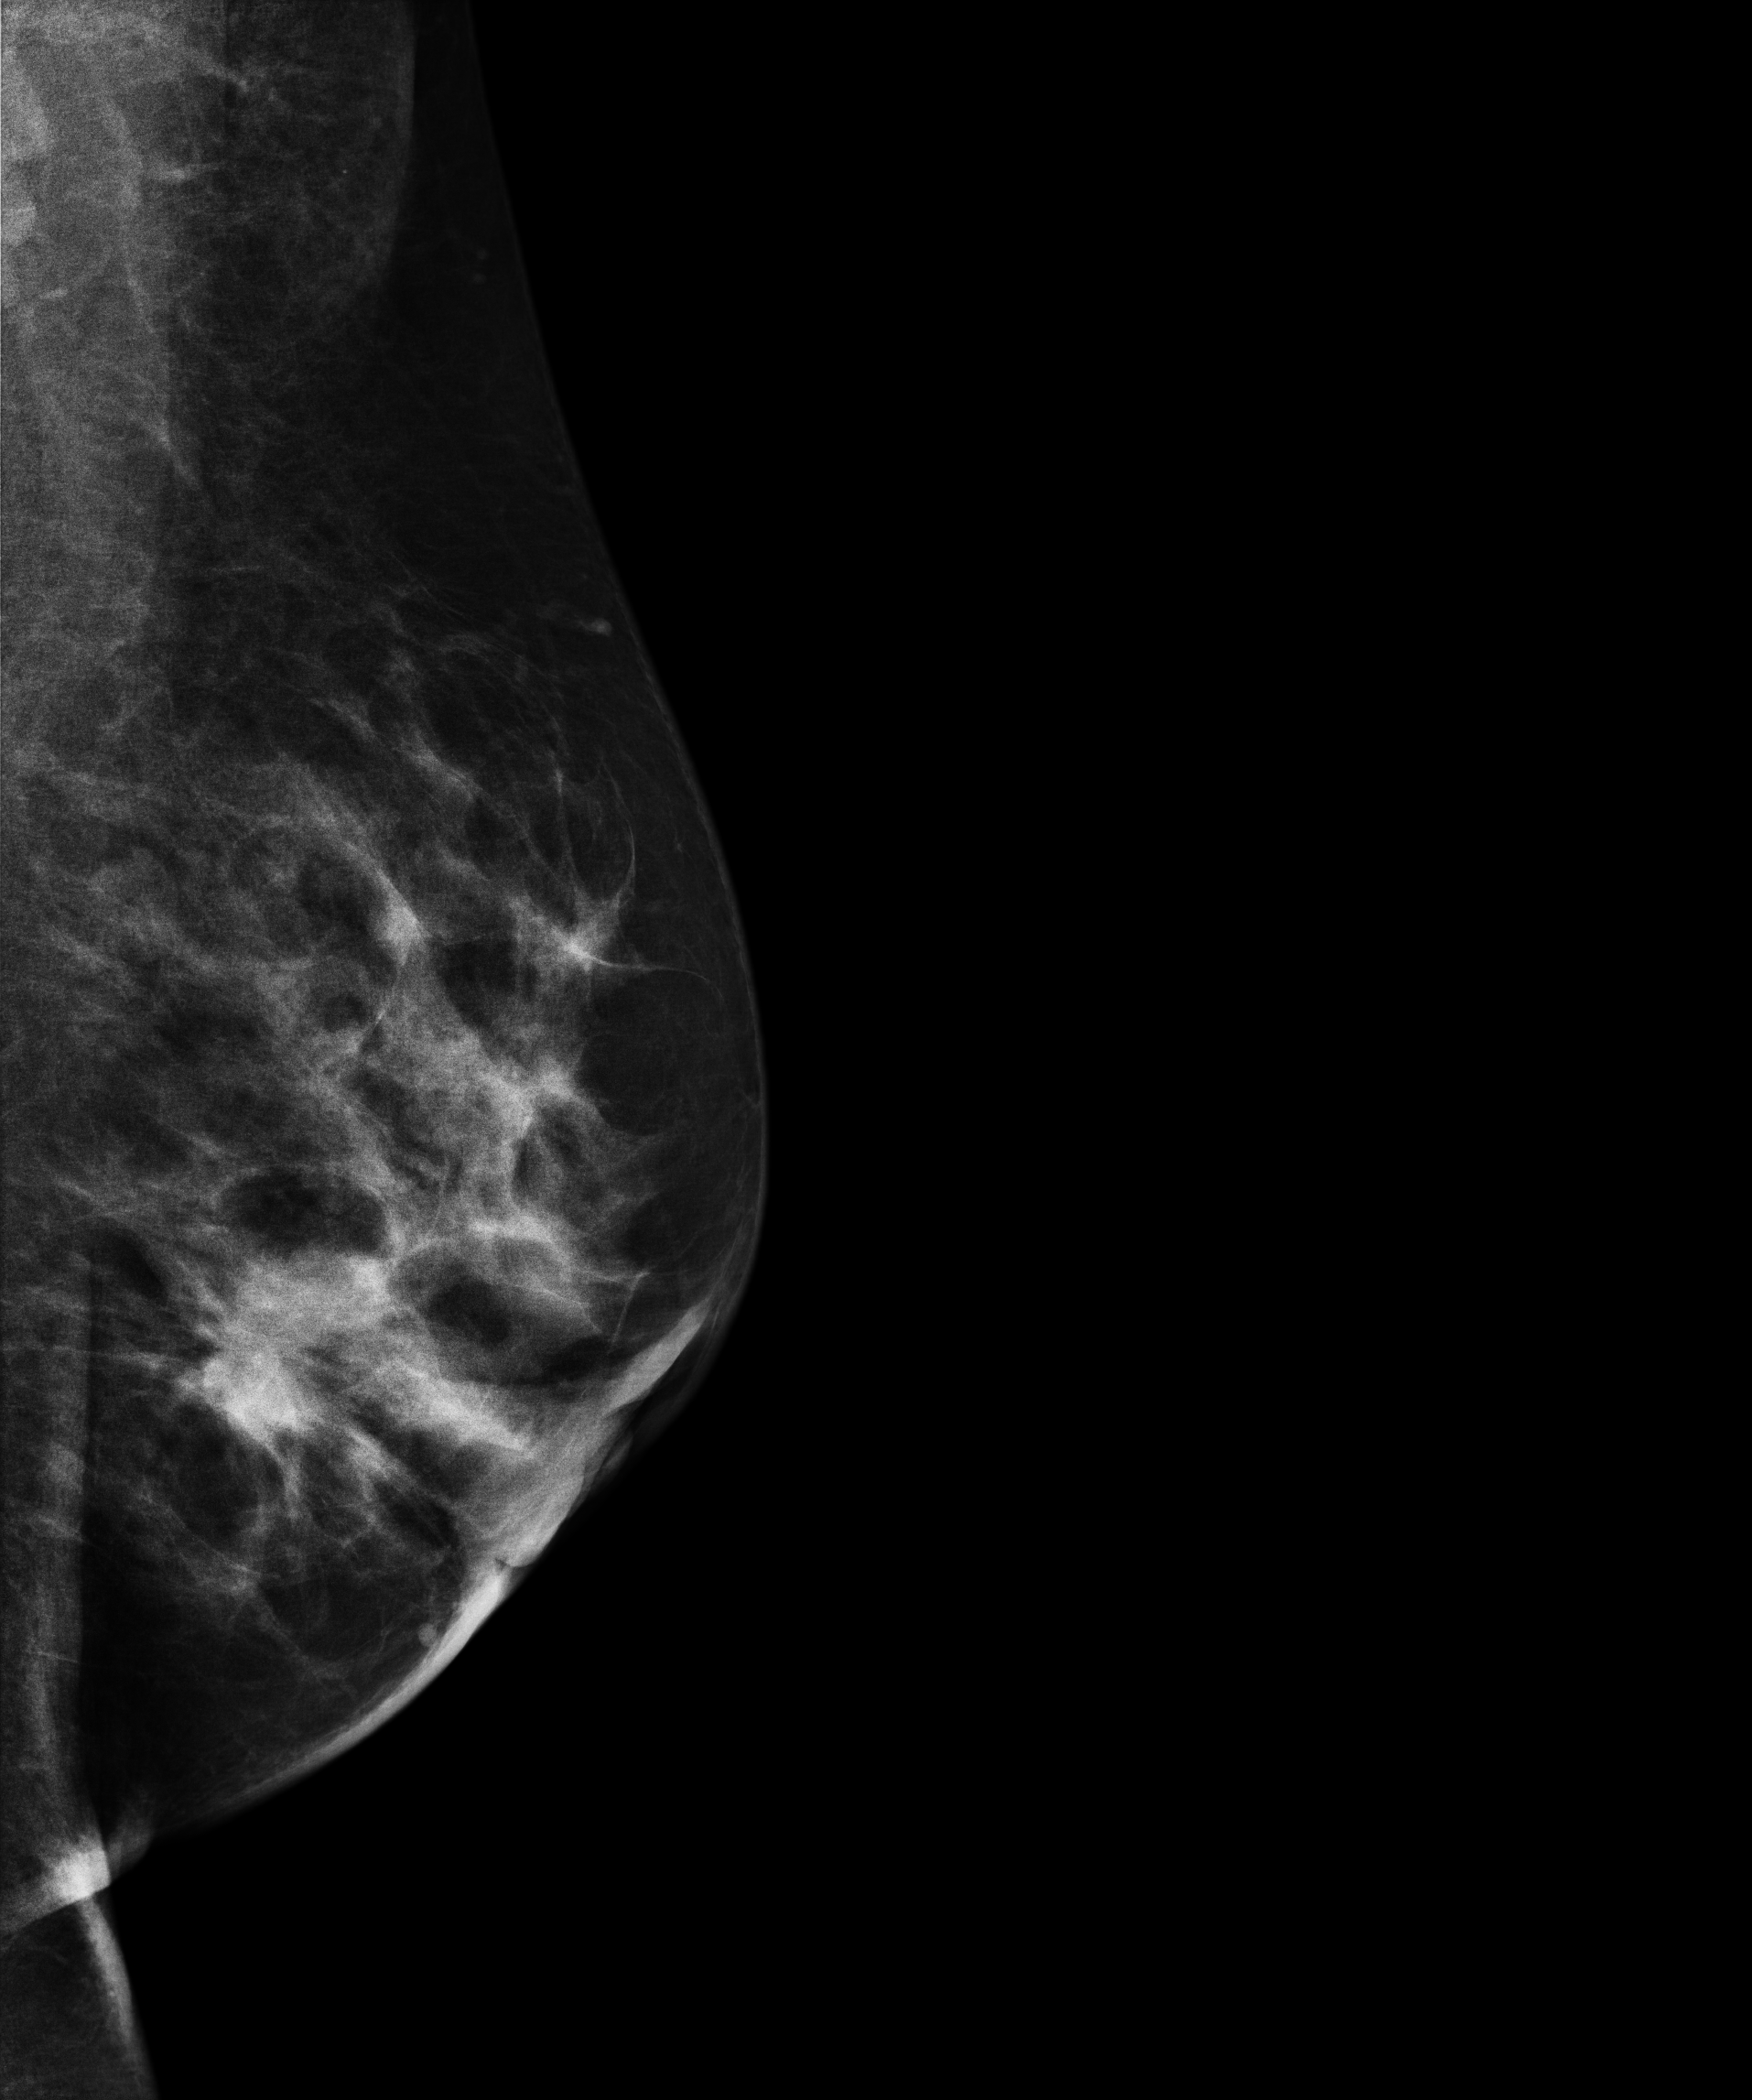
Digital mammography. Left breast, MLO projection. 54 y/o patient.
This breast has a mass, biopsy-confirmed malignant. Molecular subtype: luminal B.